Left-breast mammogram, MLO. 40 y/o patient.
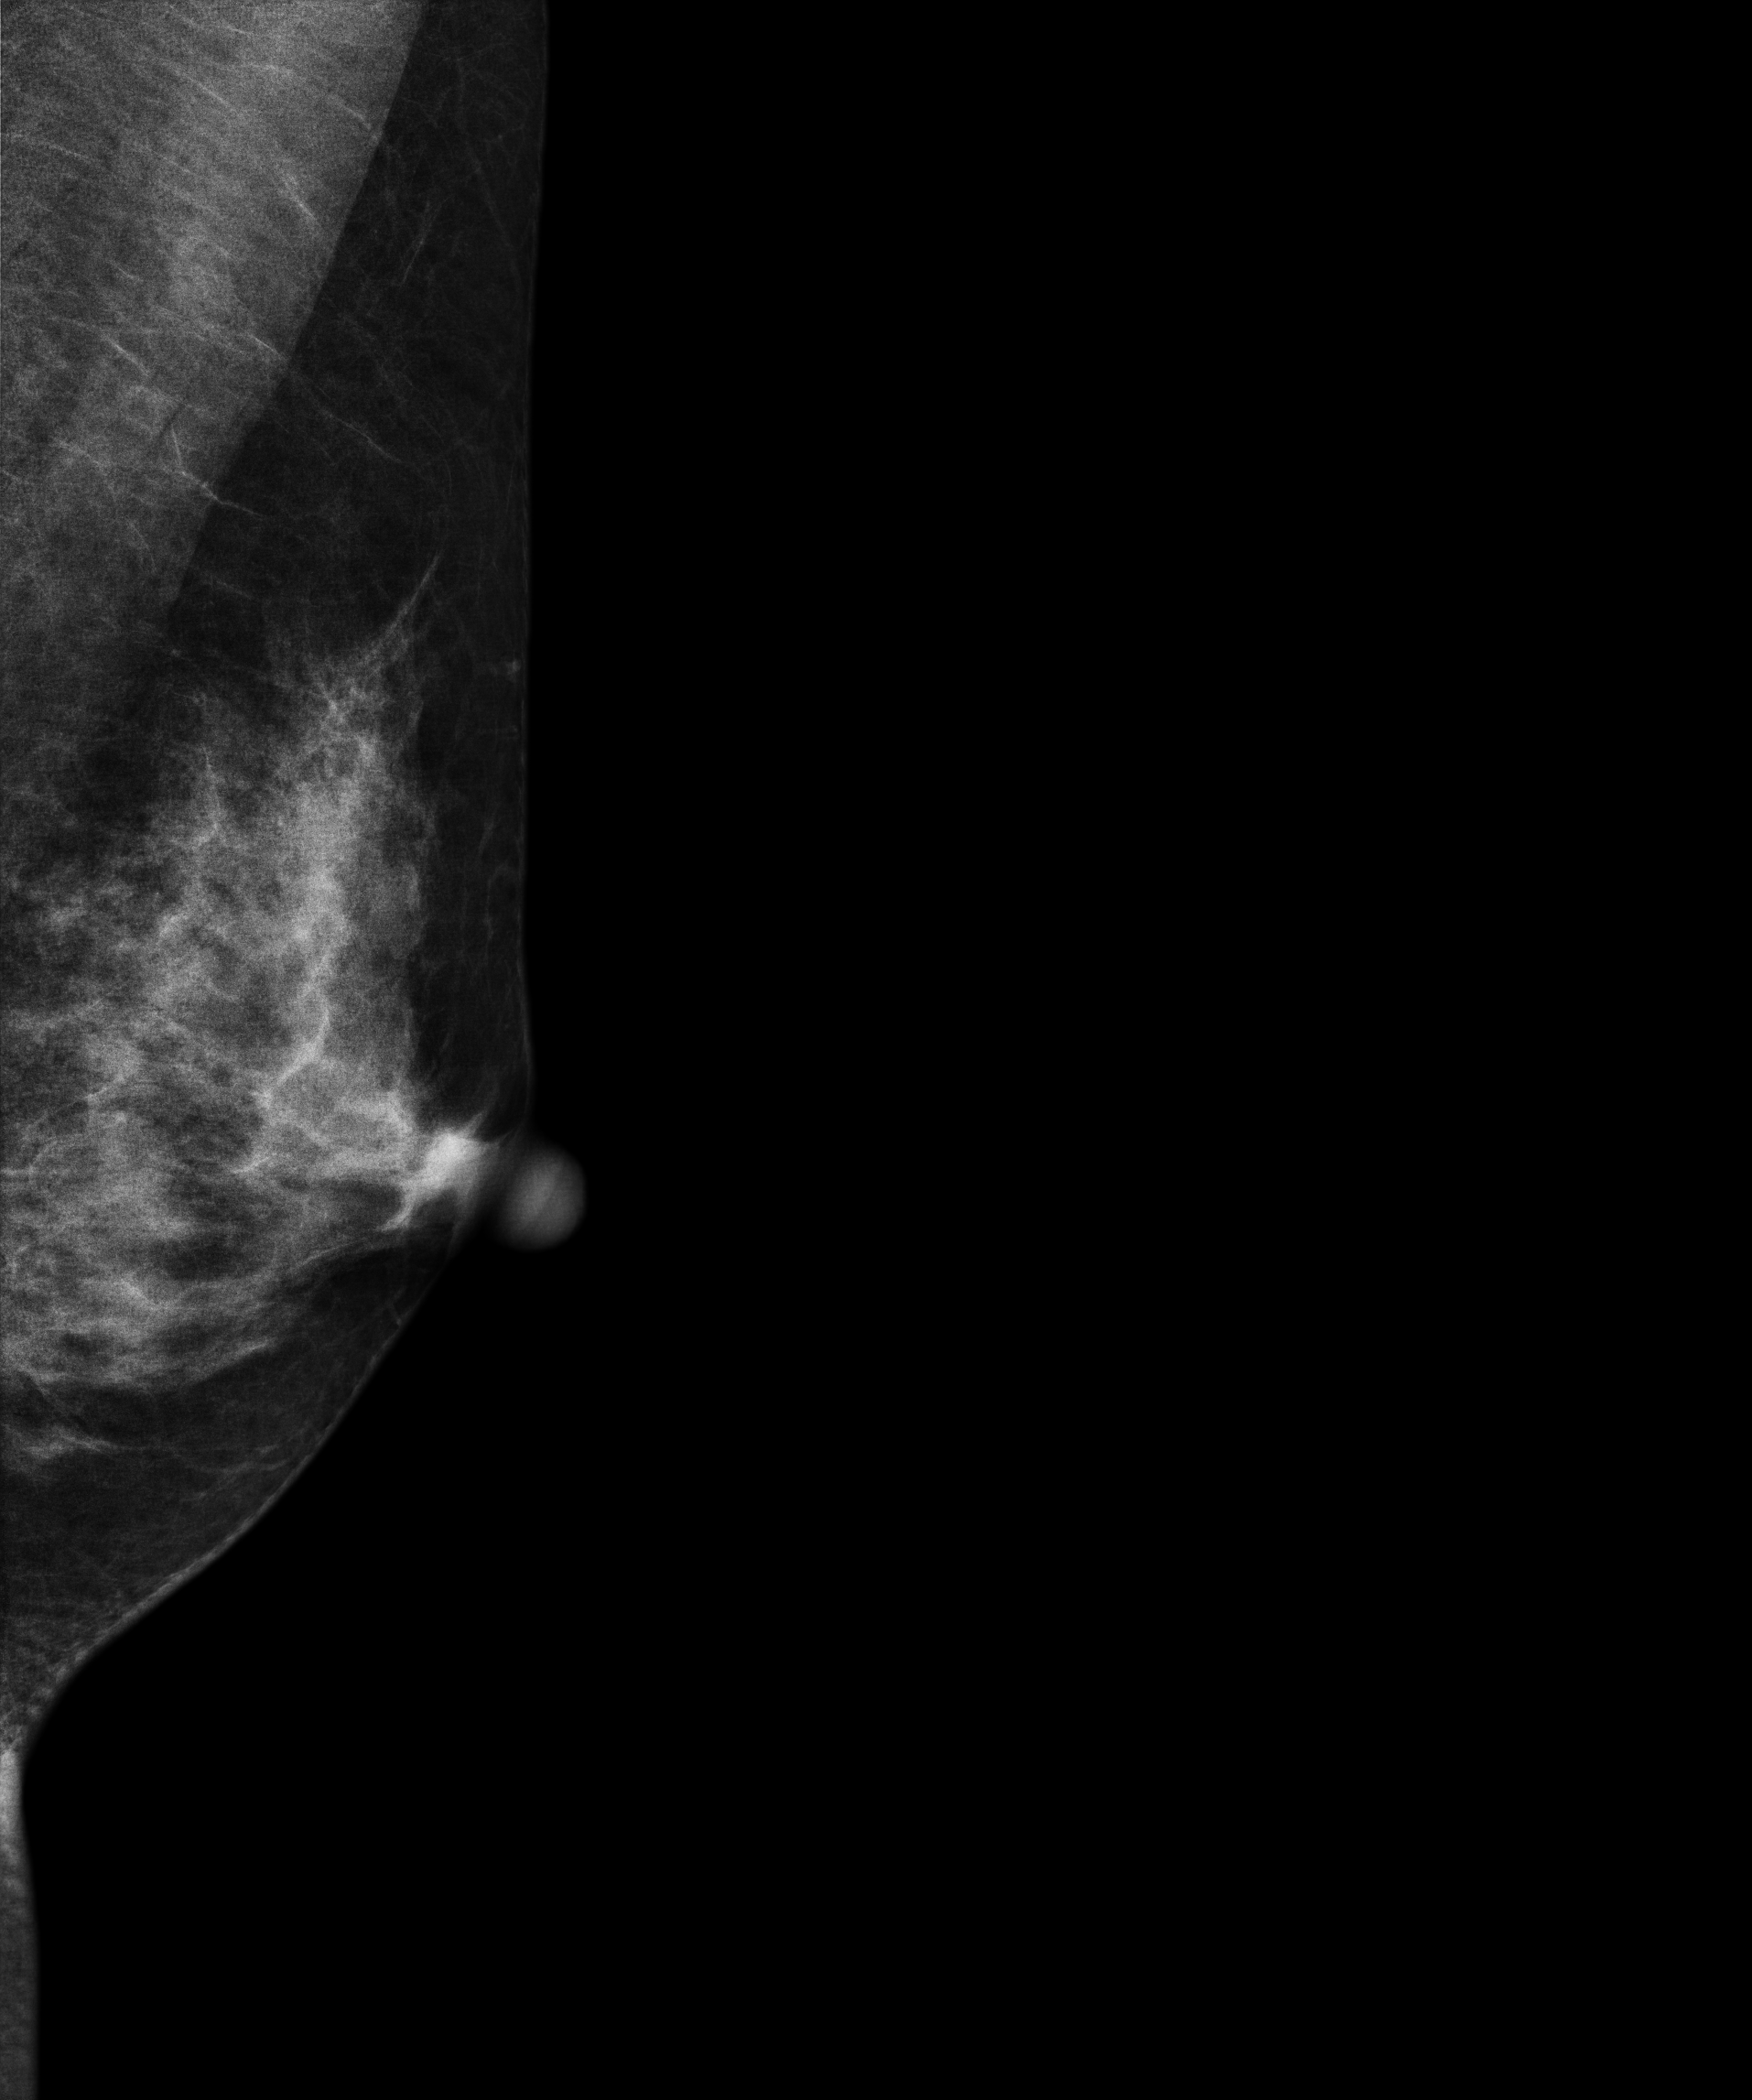
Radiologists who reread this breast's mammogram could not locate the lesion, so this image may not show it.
This breast has a mass, histologically confirmed benign.